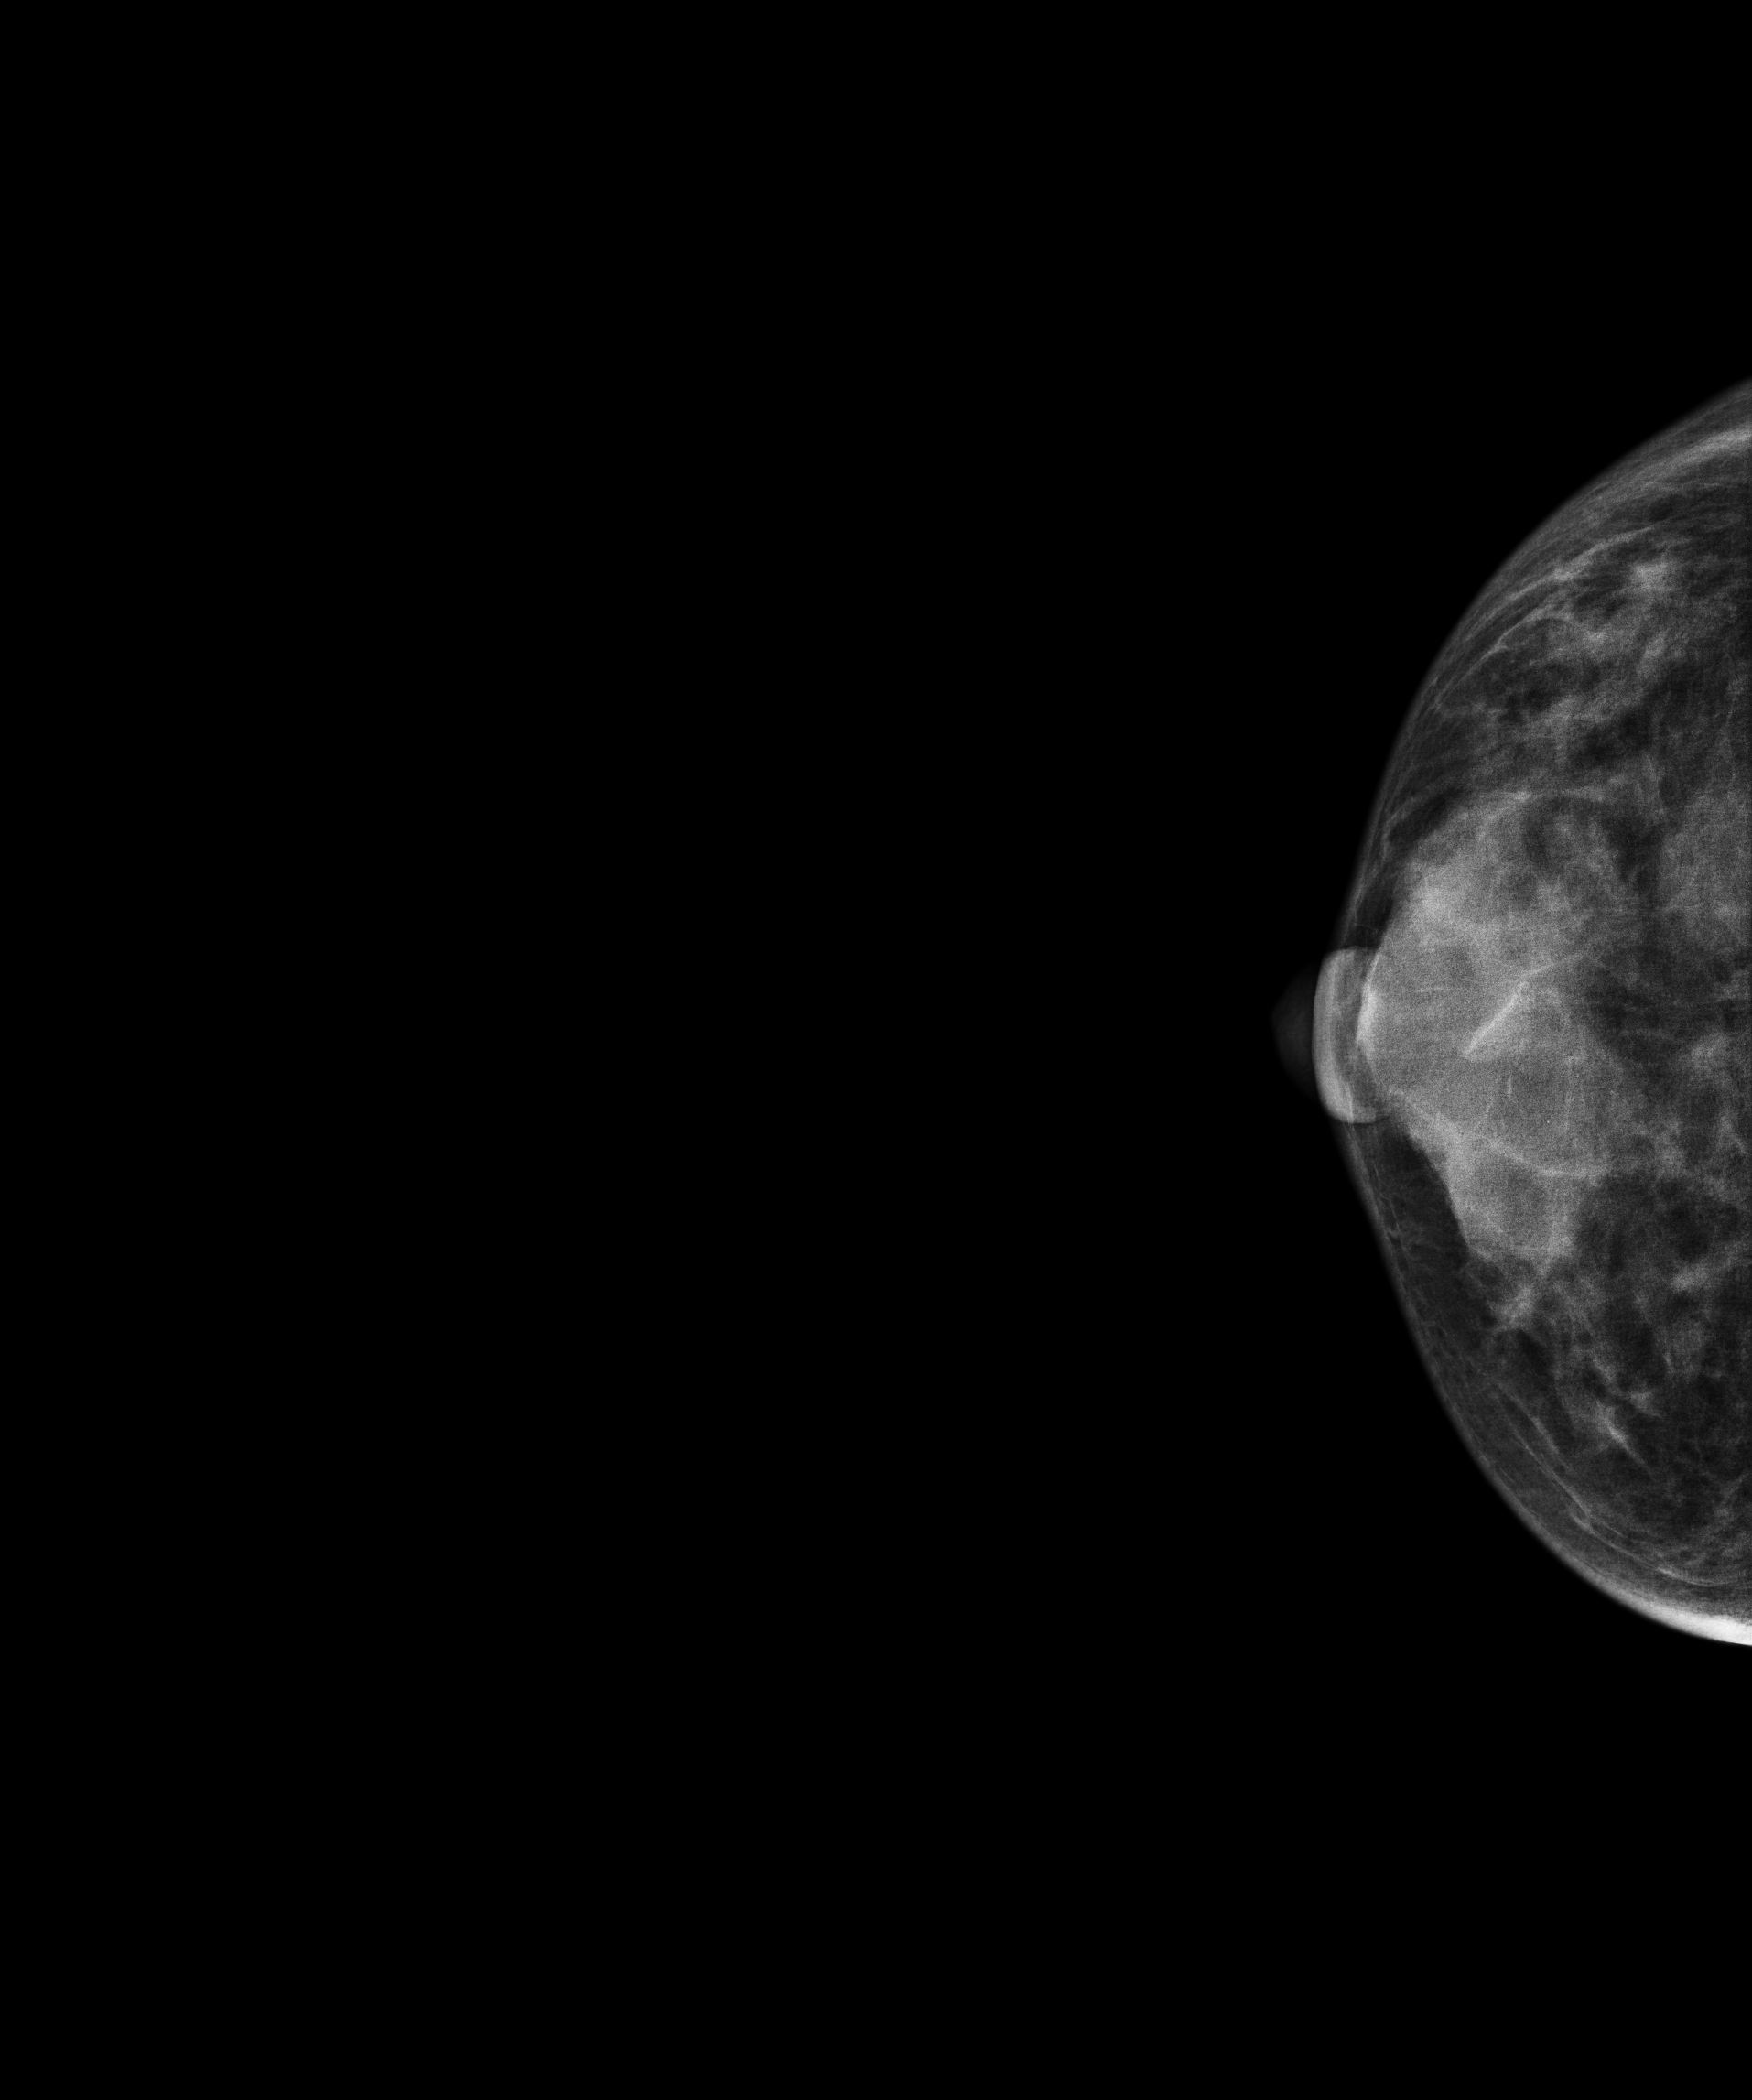
Digital mammography. Right breast, cranio-caudal projection. 35 y/o patient.
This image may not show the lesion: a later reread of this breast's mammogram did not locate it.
This breast has a mass and calcifications, biopsy-proven benign.